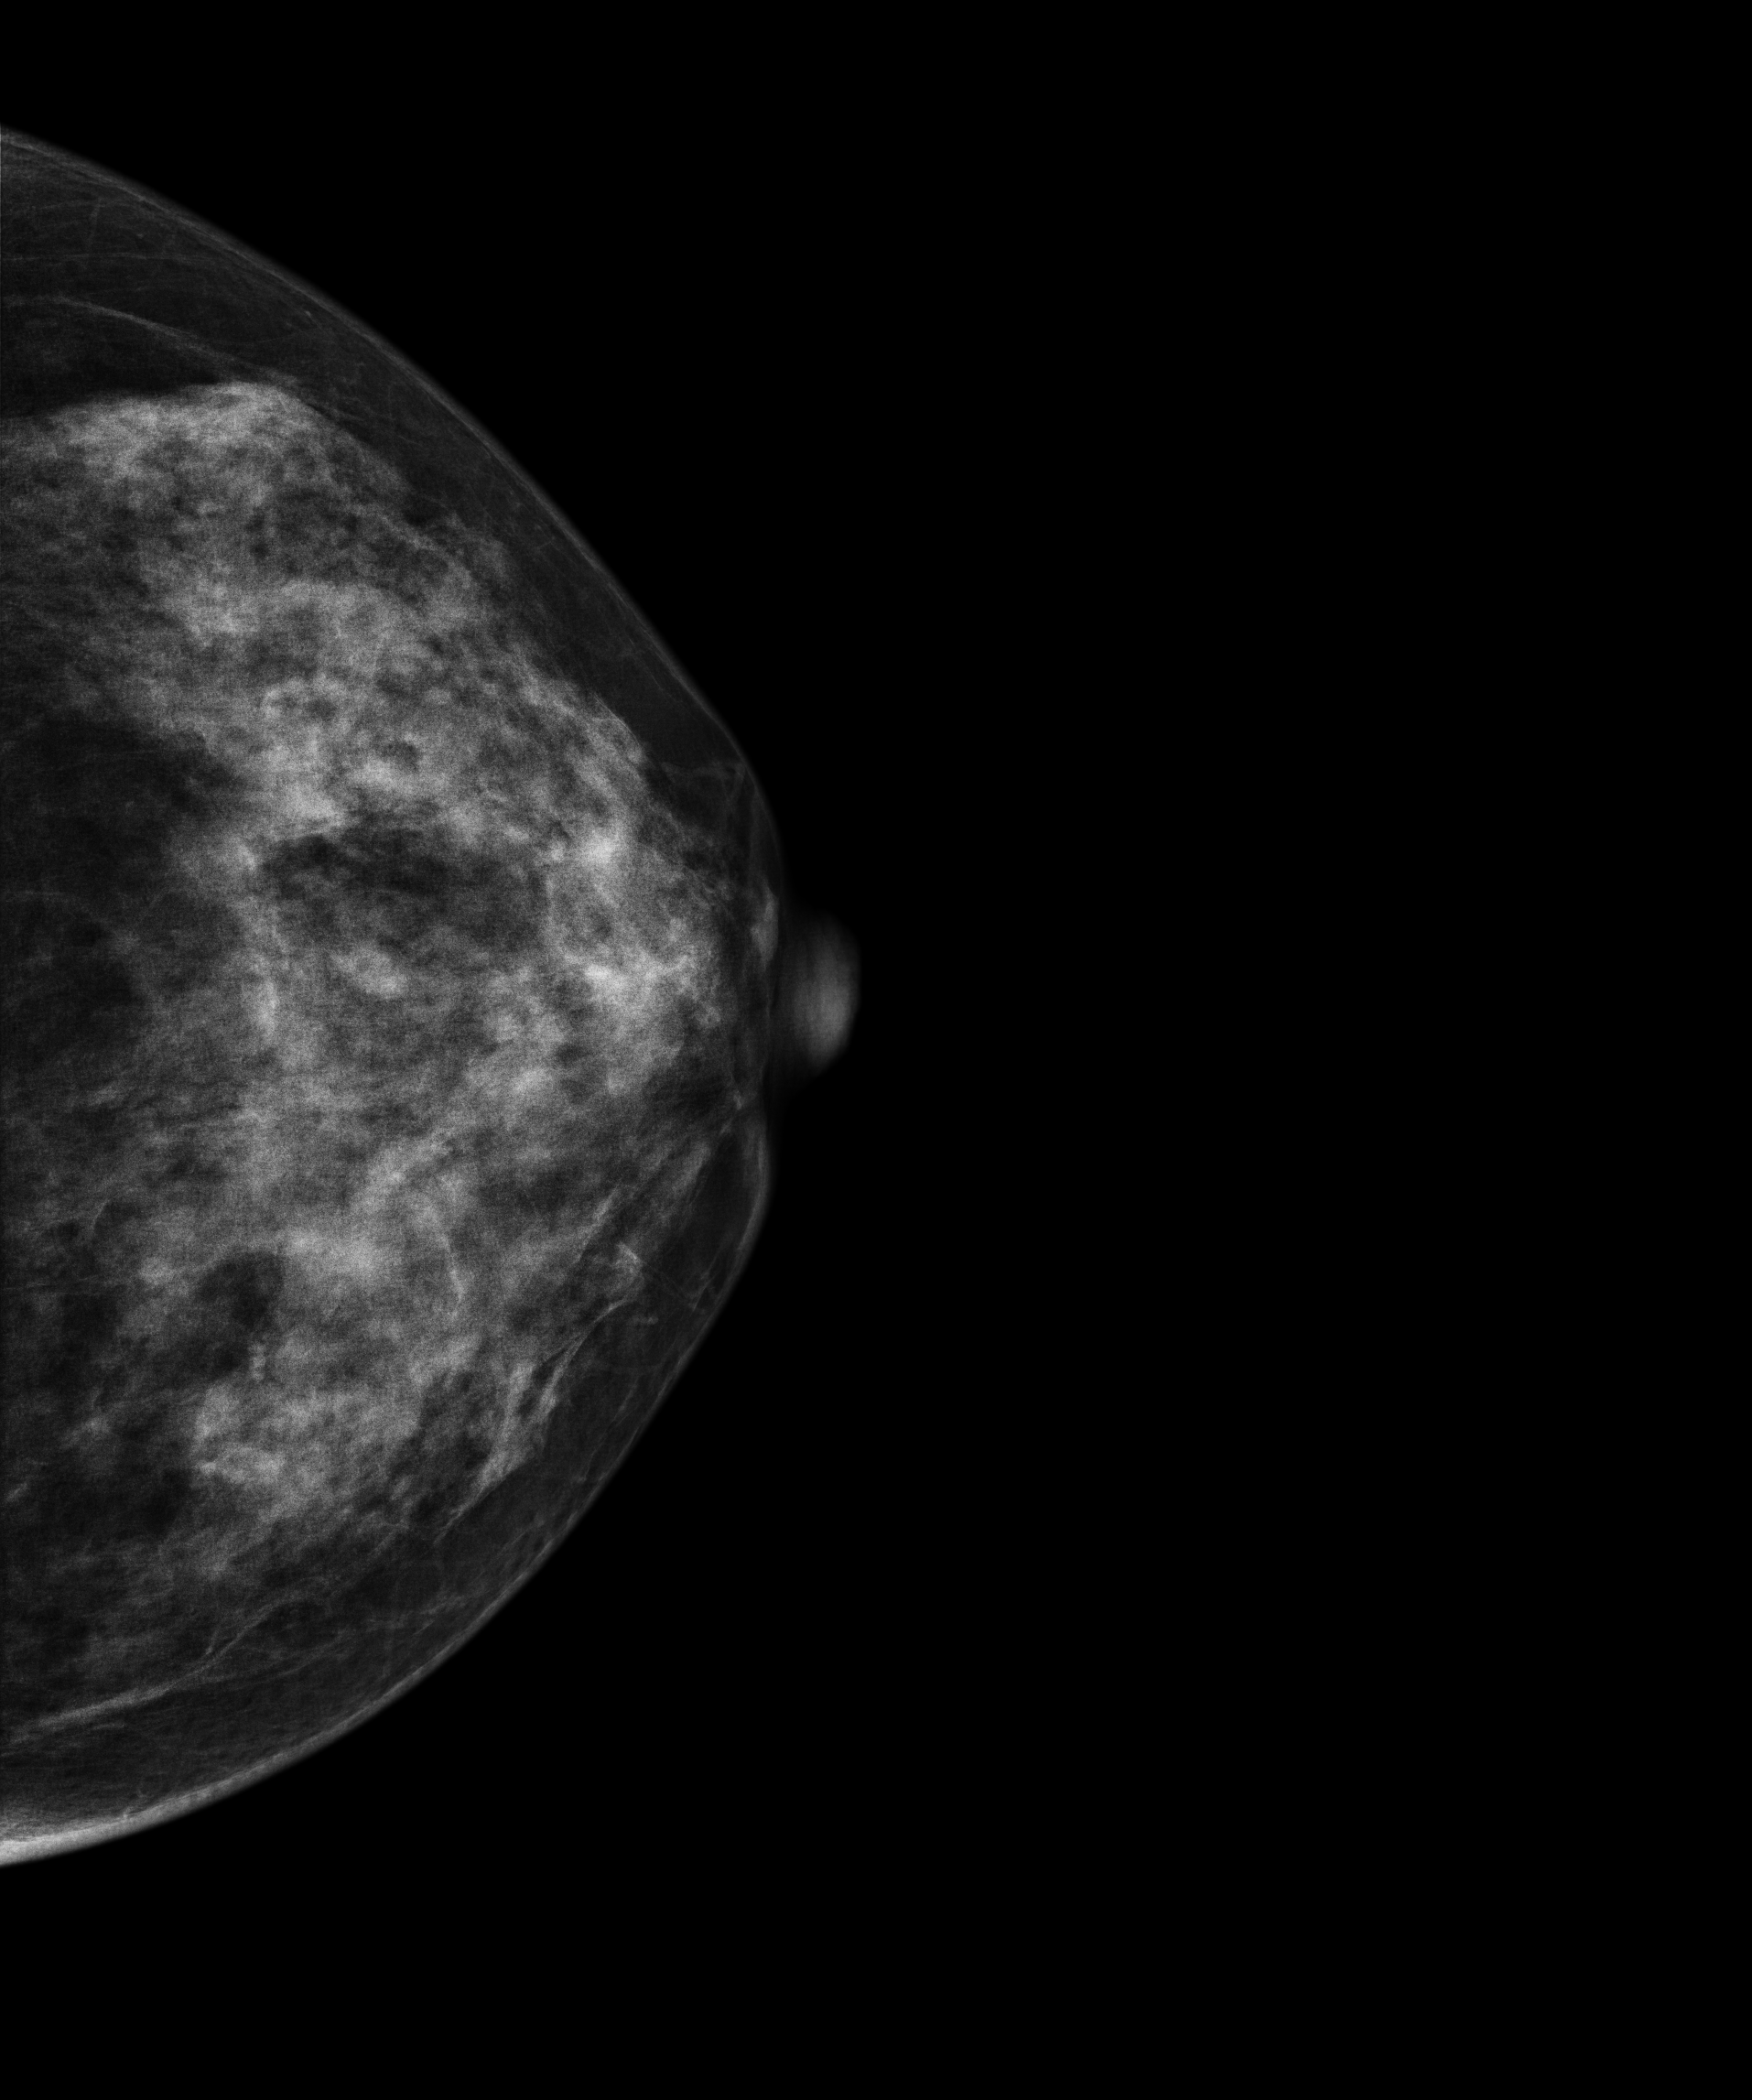
Mammogram — left cranio-caudal. Patient age 49.
This breast has a mass, histologically confirmed malignant.